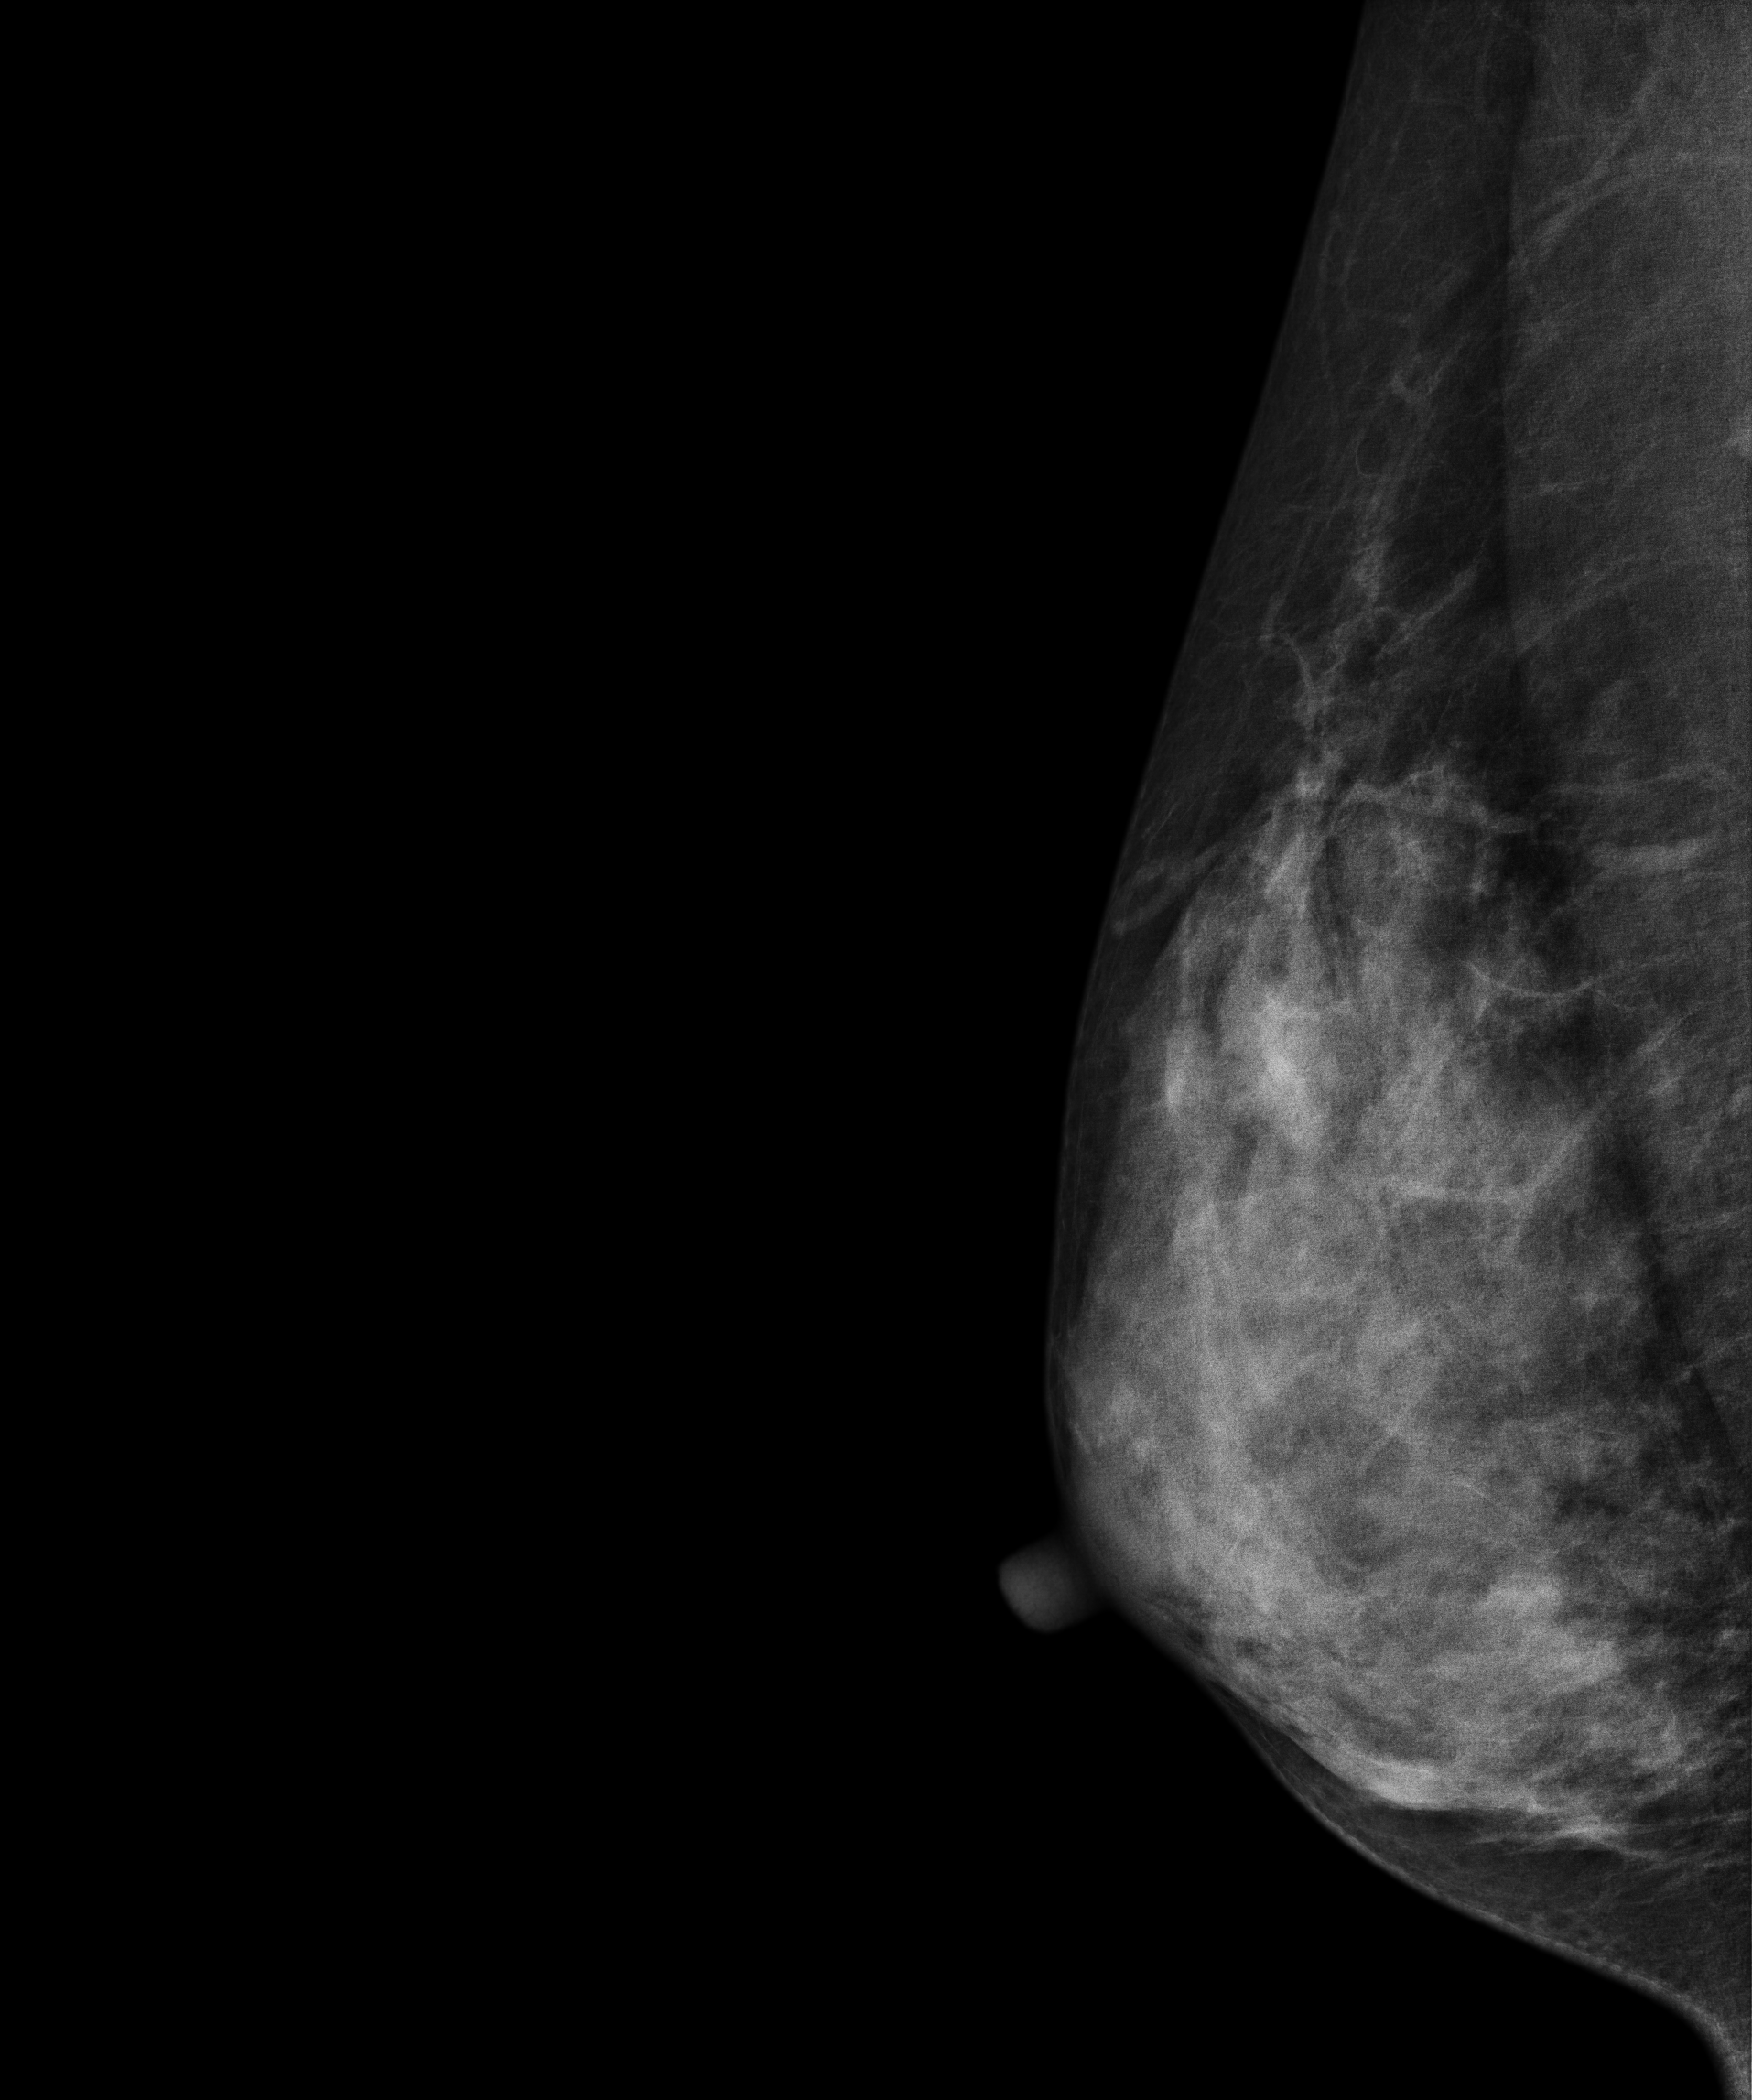
Digital mammography. Right breast, MLO projection. 29-year-old patient.
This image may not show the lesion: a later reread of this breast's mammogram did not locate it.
This breast has a mass, pathology-confirmed benign.